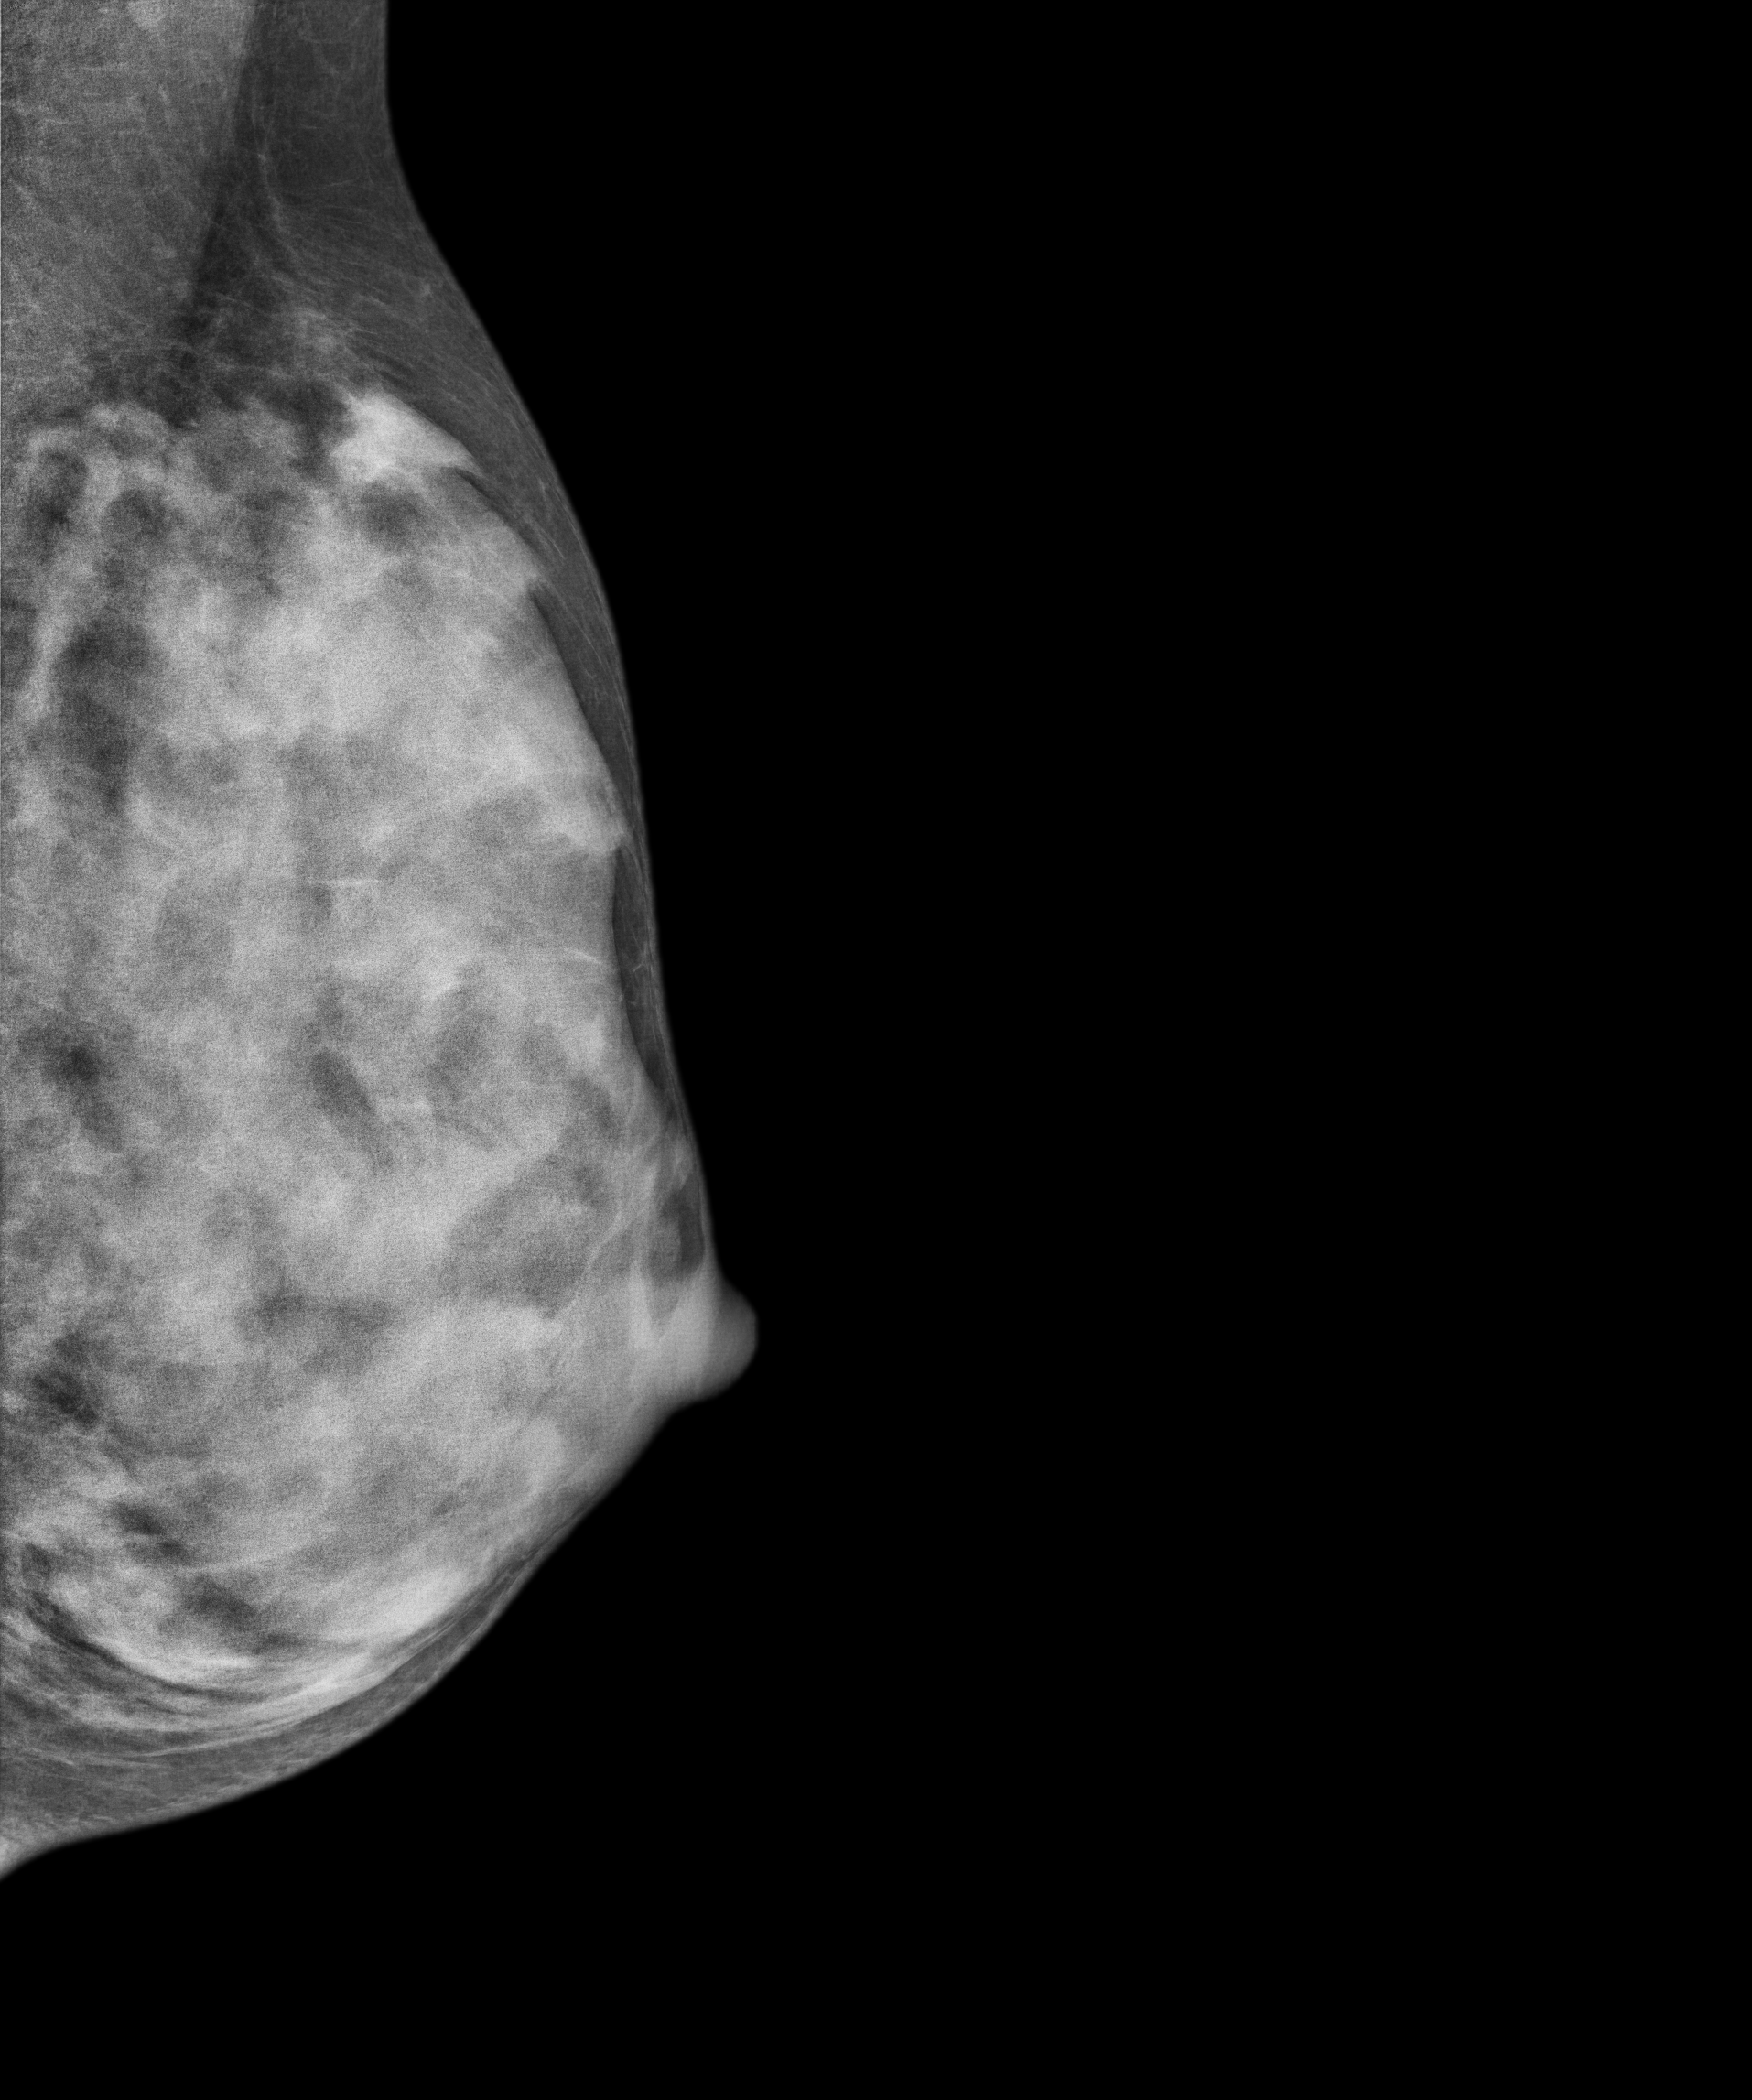
Digital mammography. Left breast, medio-lateral oblique projection. 24-year-old patient.
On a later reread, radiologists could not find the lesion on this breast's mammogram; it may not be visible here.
This breast has a mass, pathology-confirmed benign.